Medio-lateral oblique mammogram of the left breast. Patient age 46.
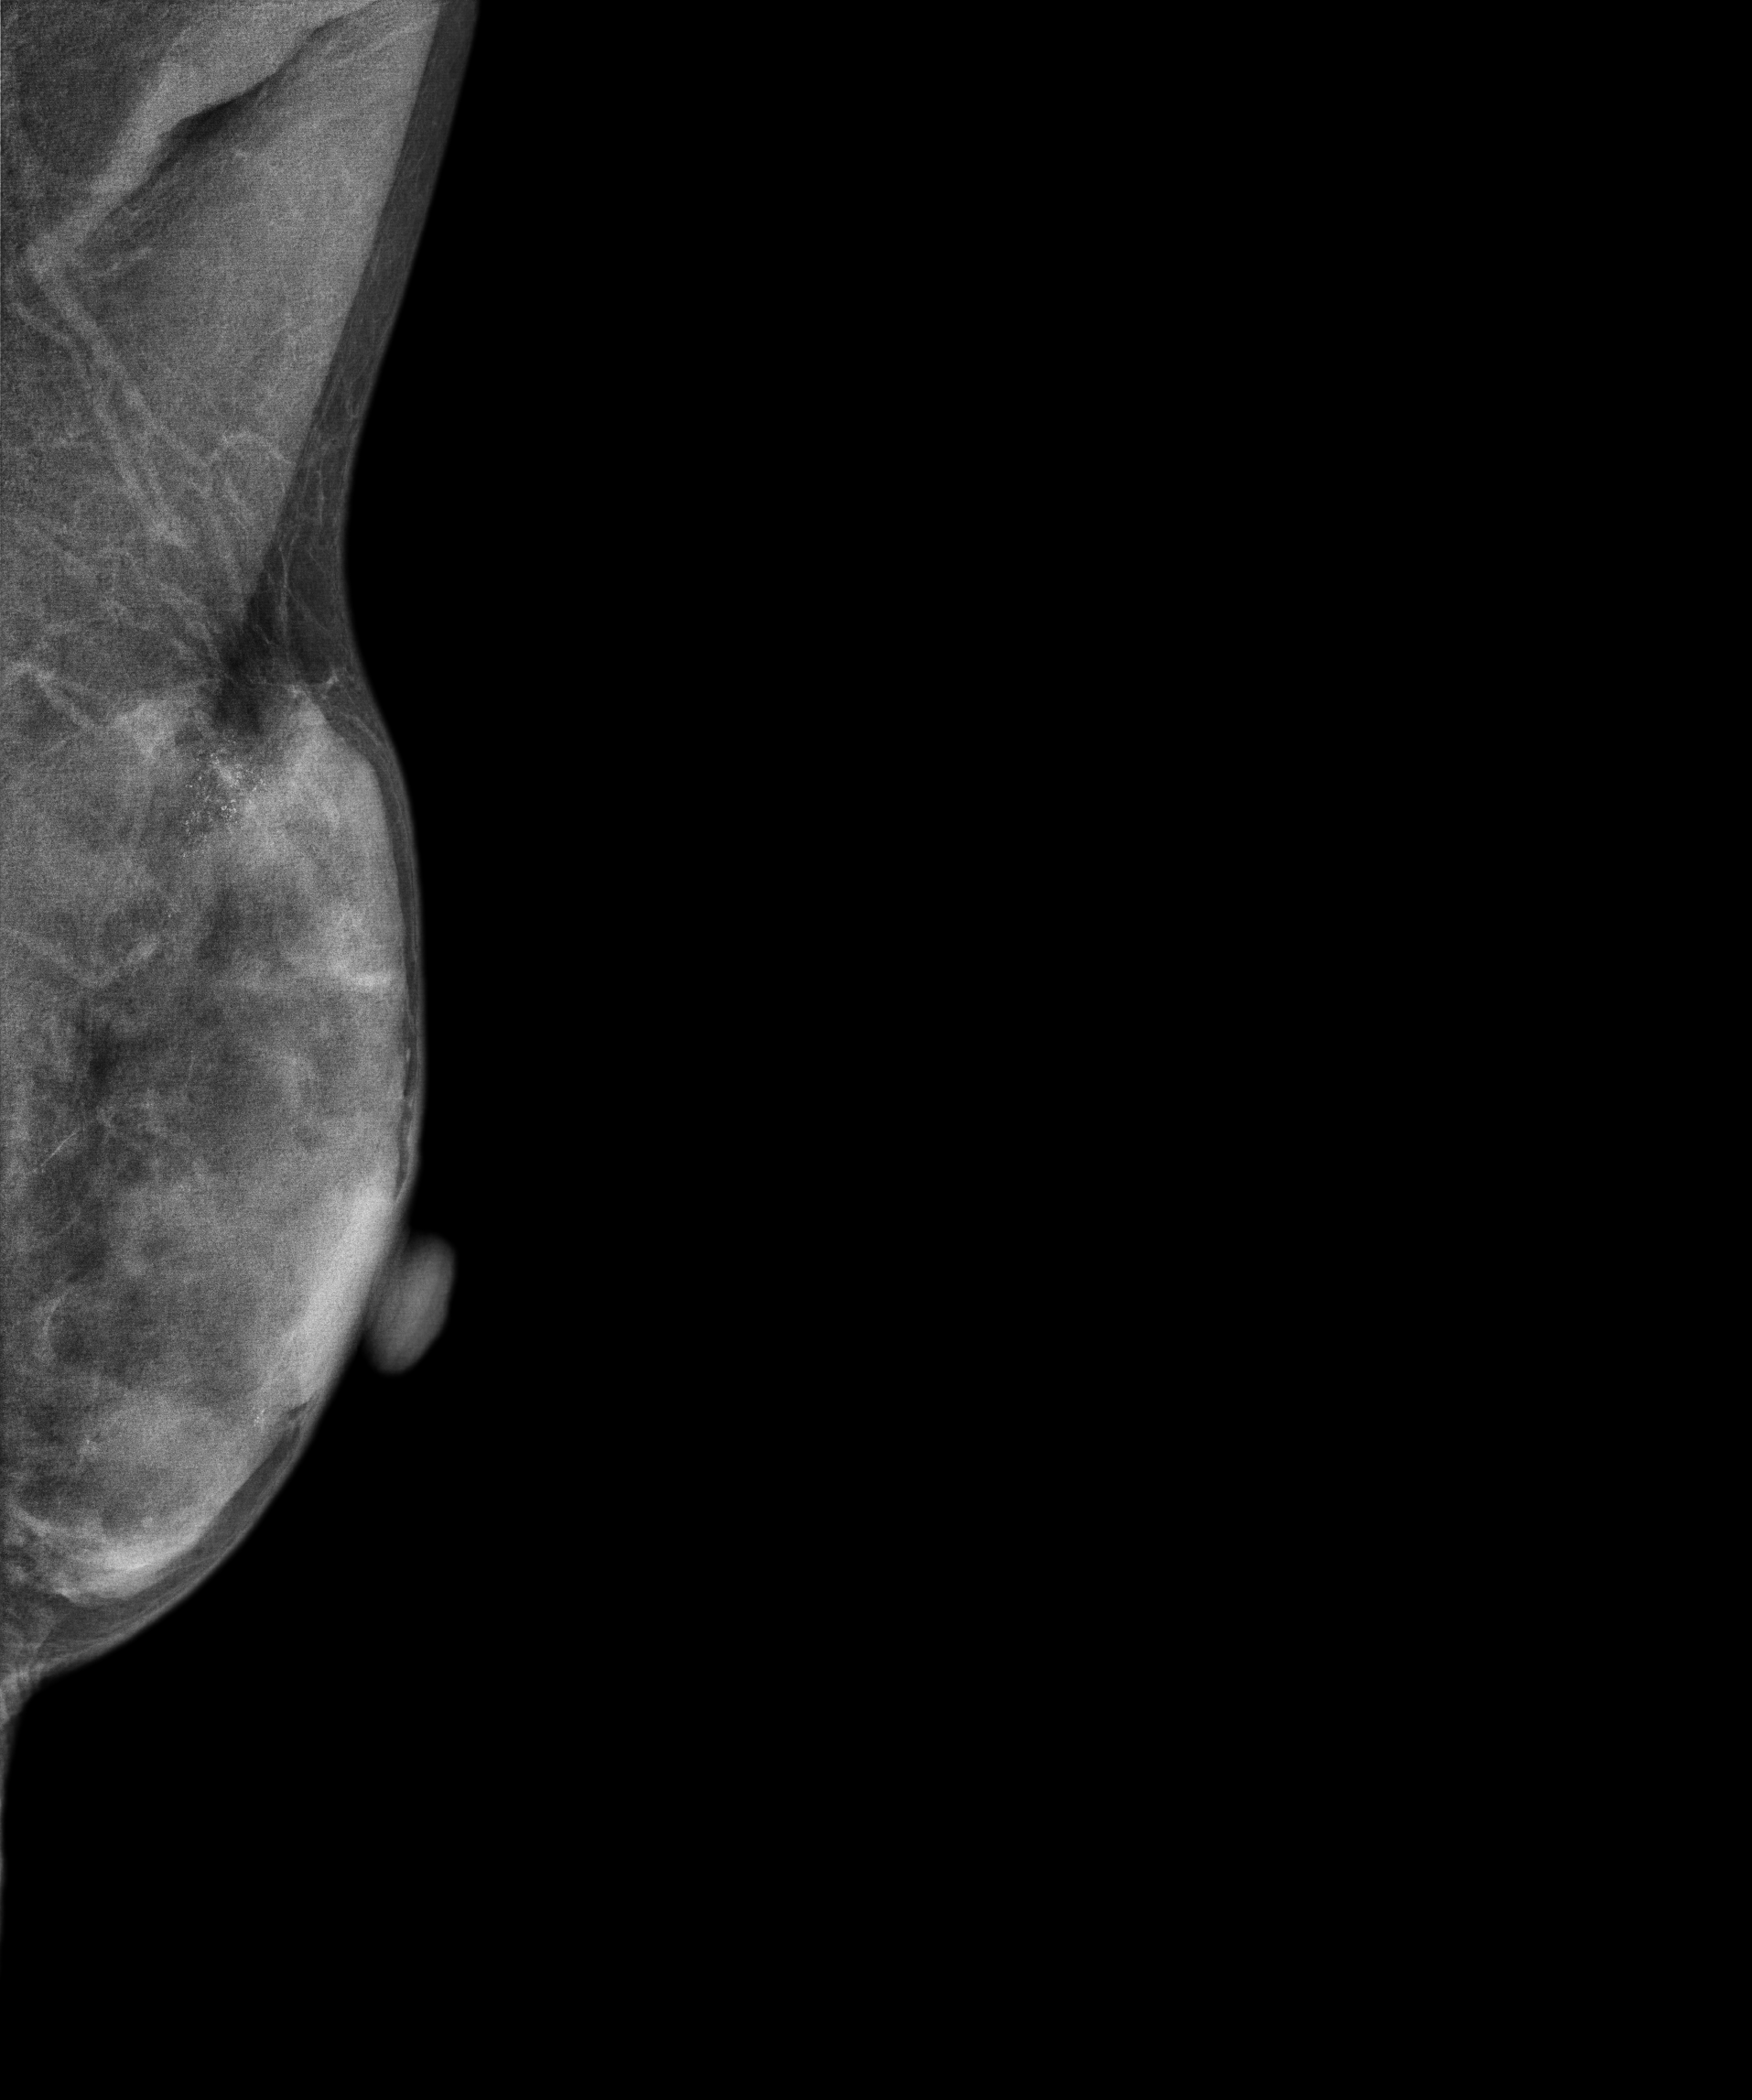
This breast has calcifications, histologically confirmed malignant. Molecular subtype: luminal A.